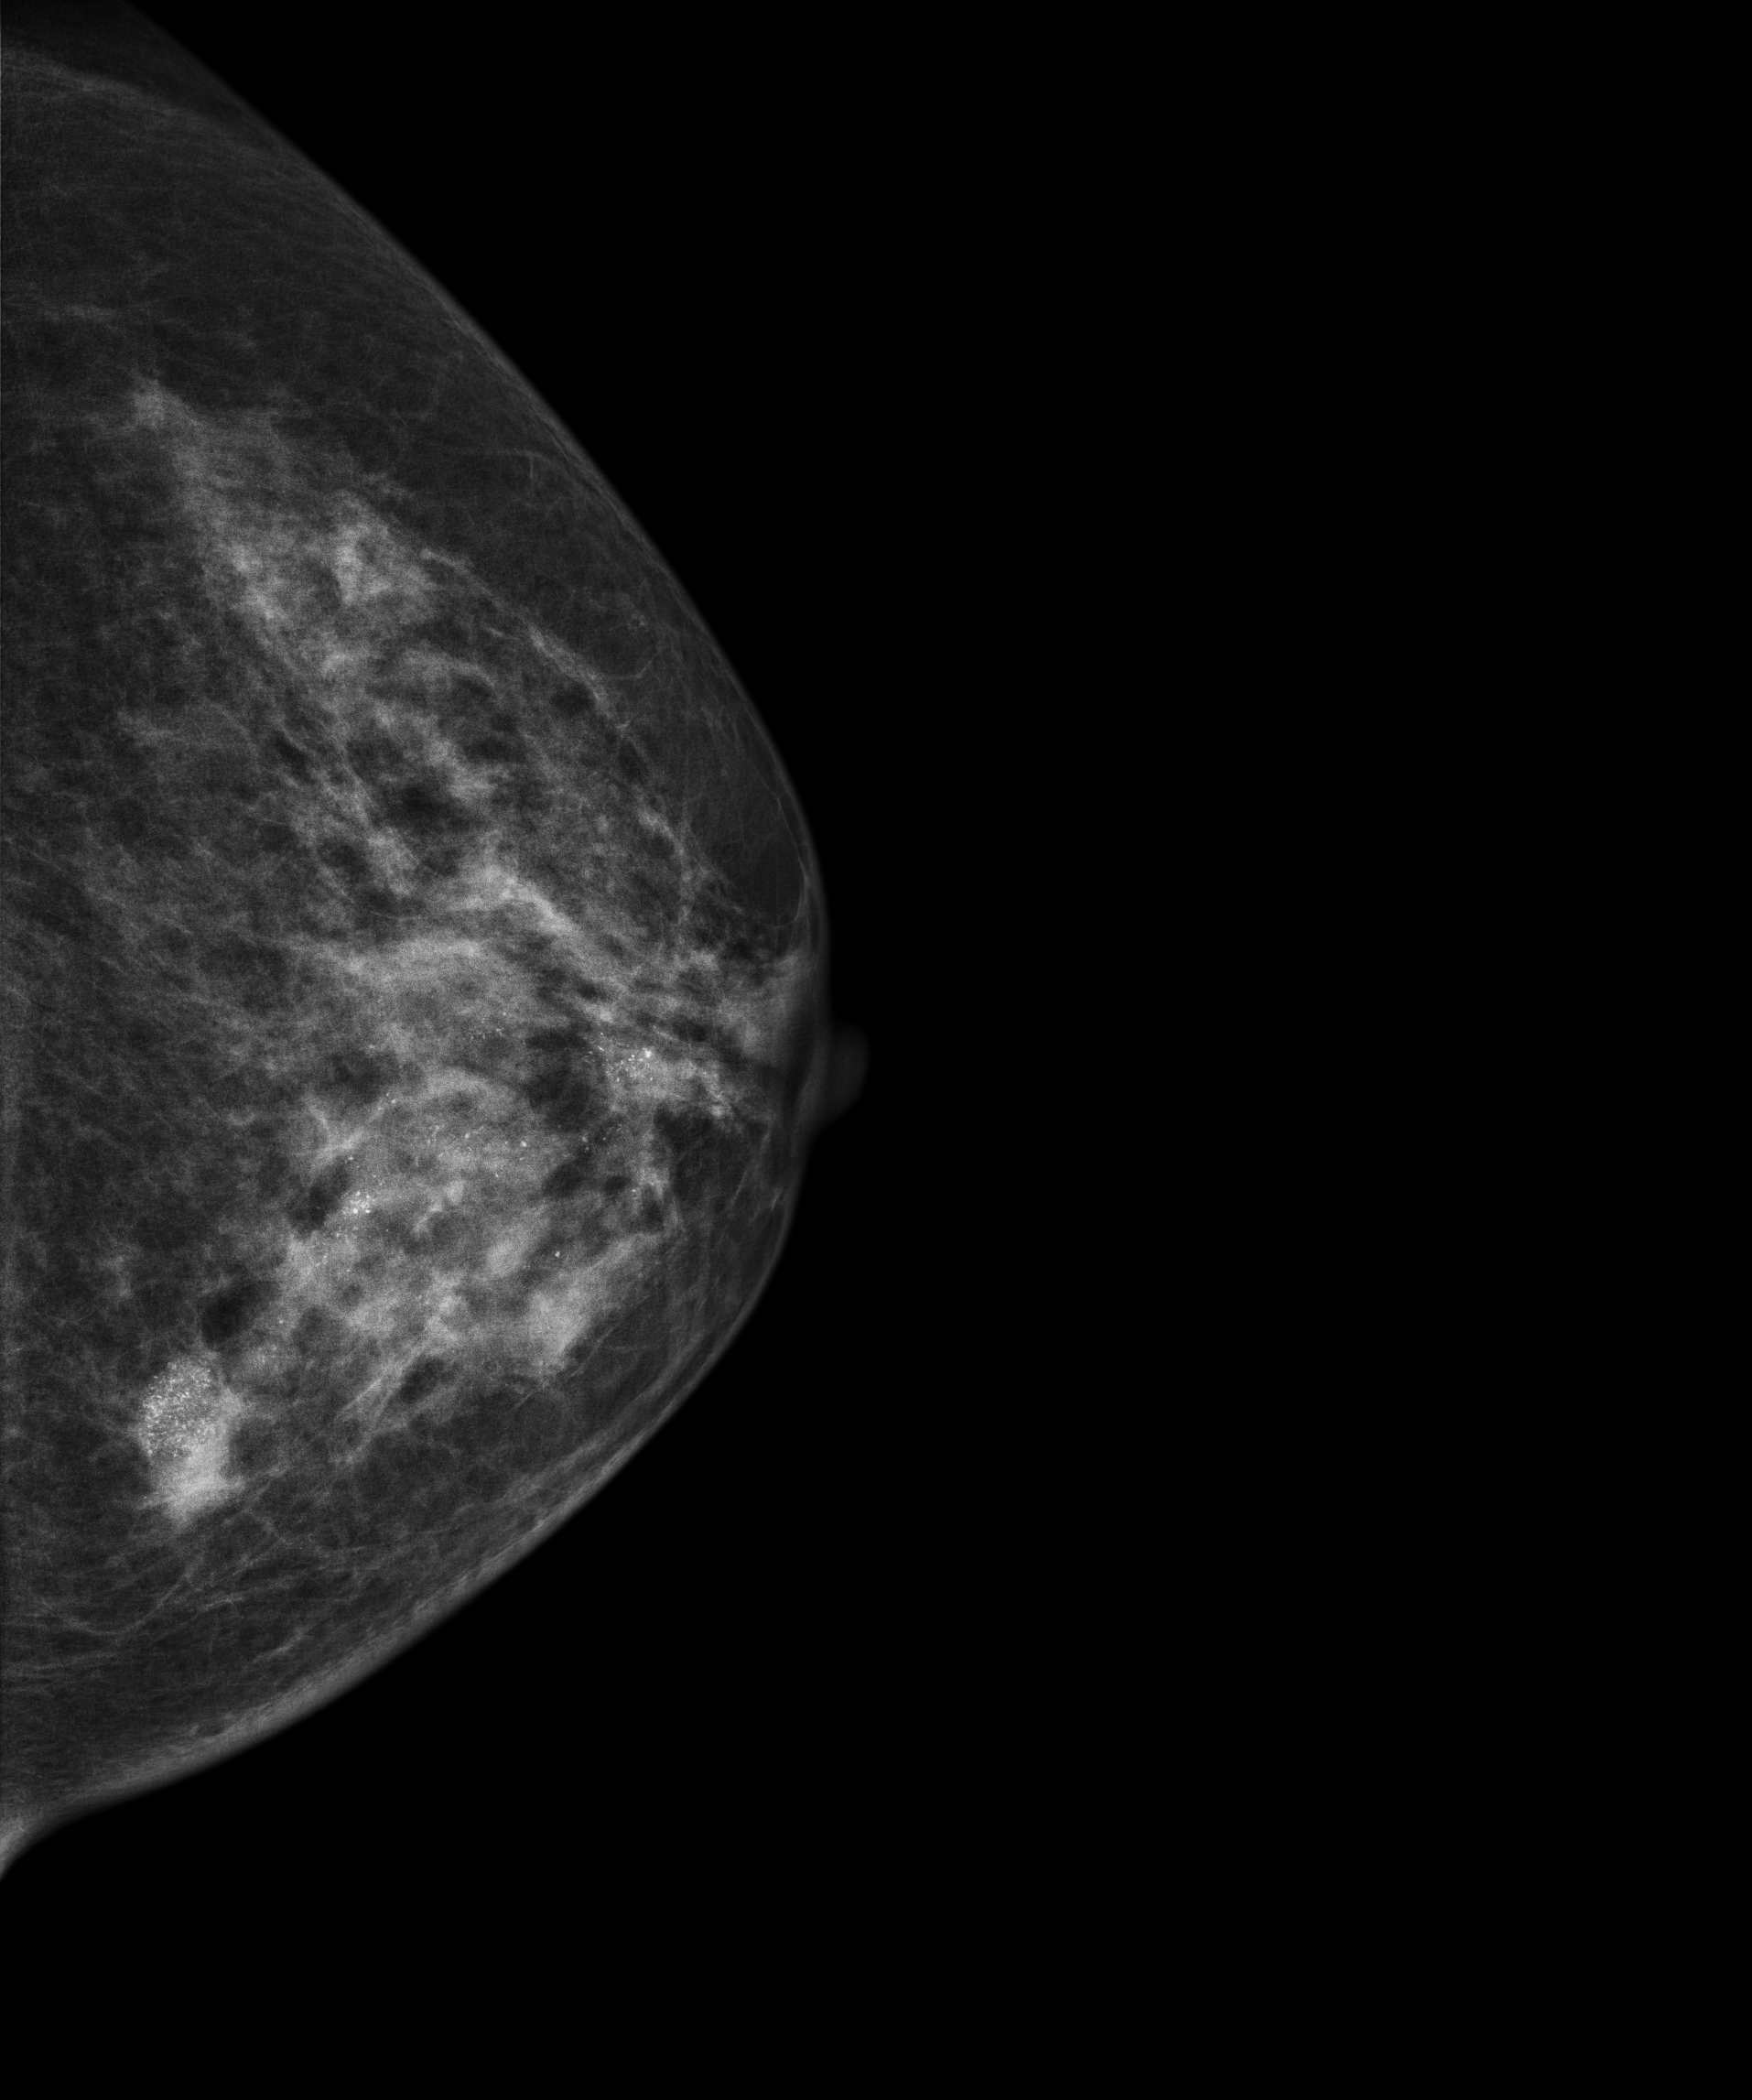
Mammogram — left cranio-caudal. 58-year-old patient.
This breast has a mass and calcifications, biopsy-confirmed malignant.